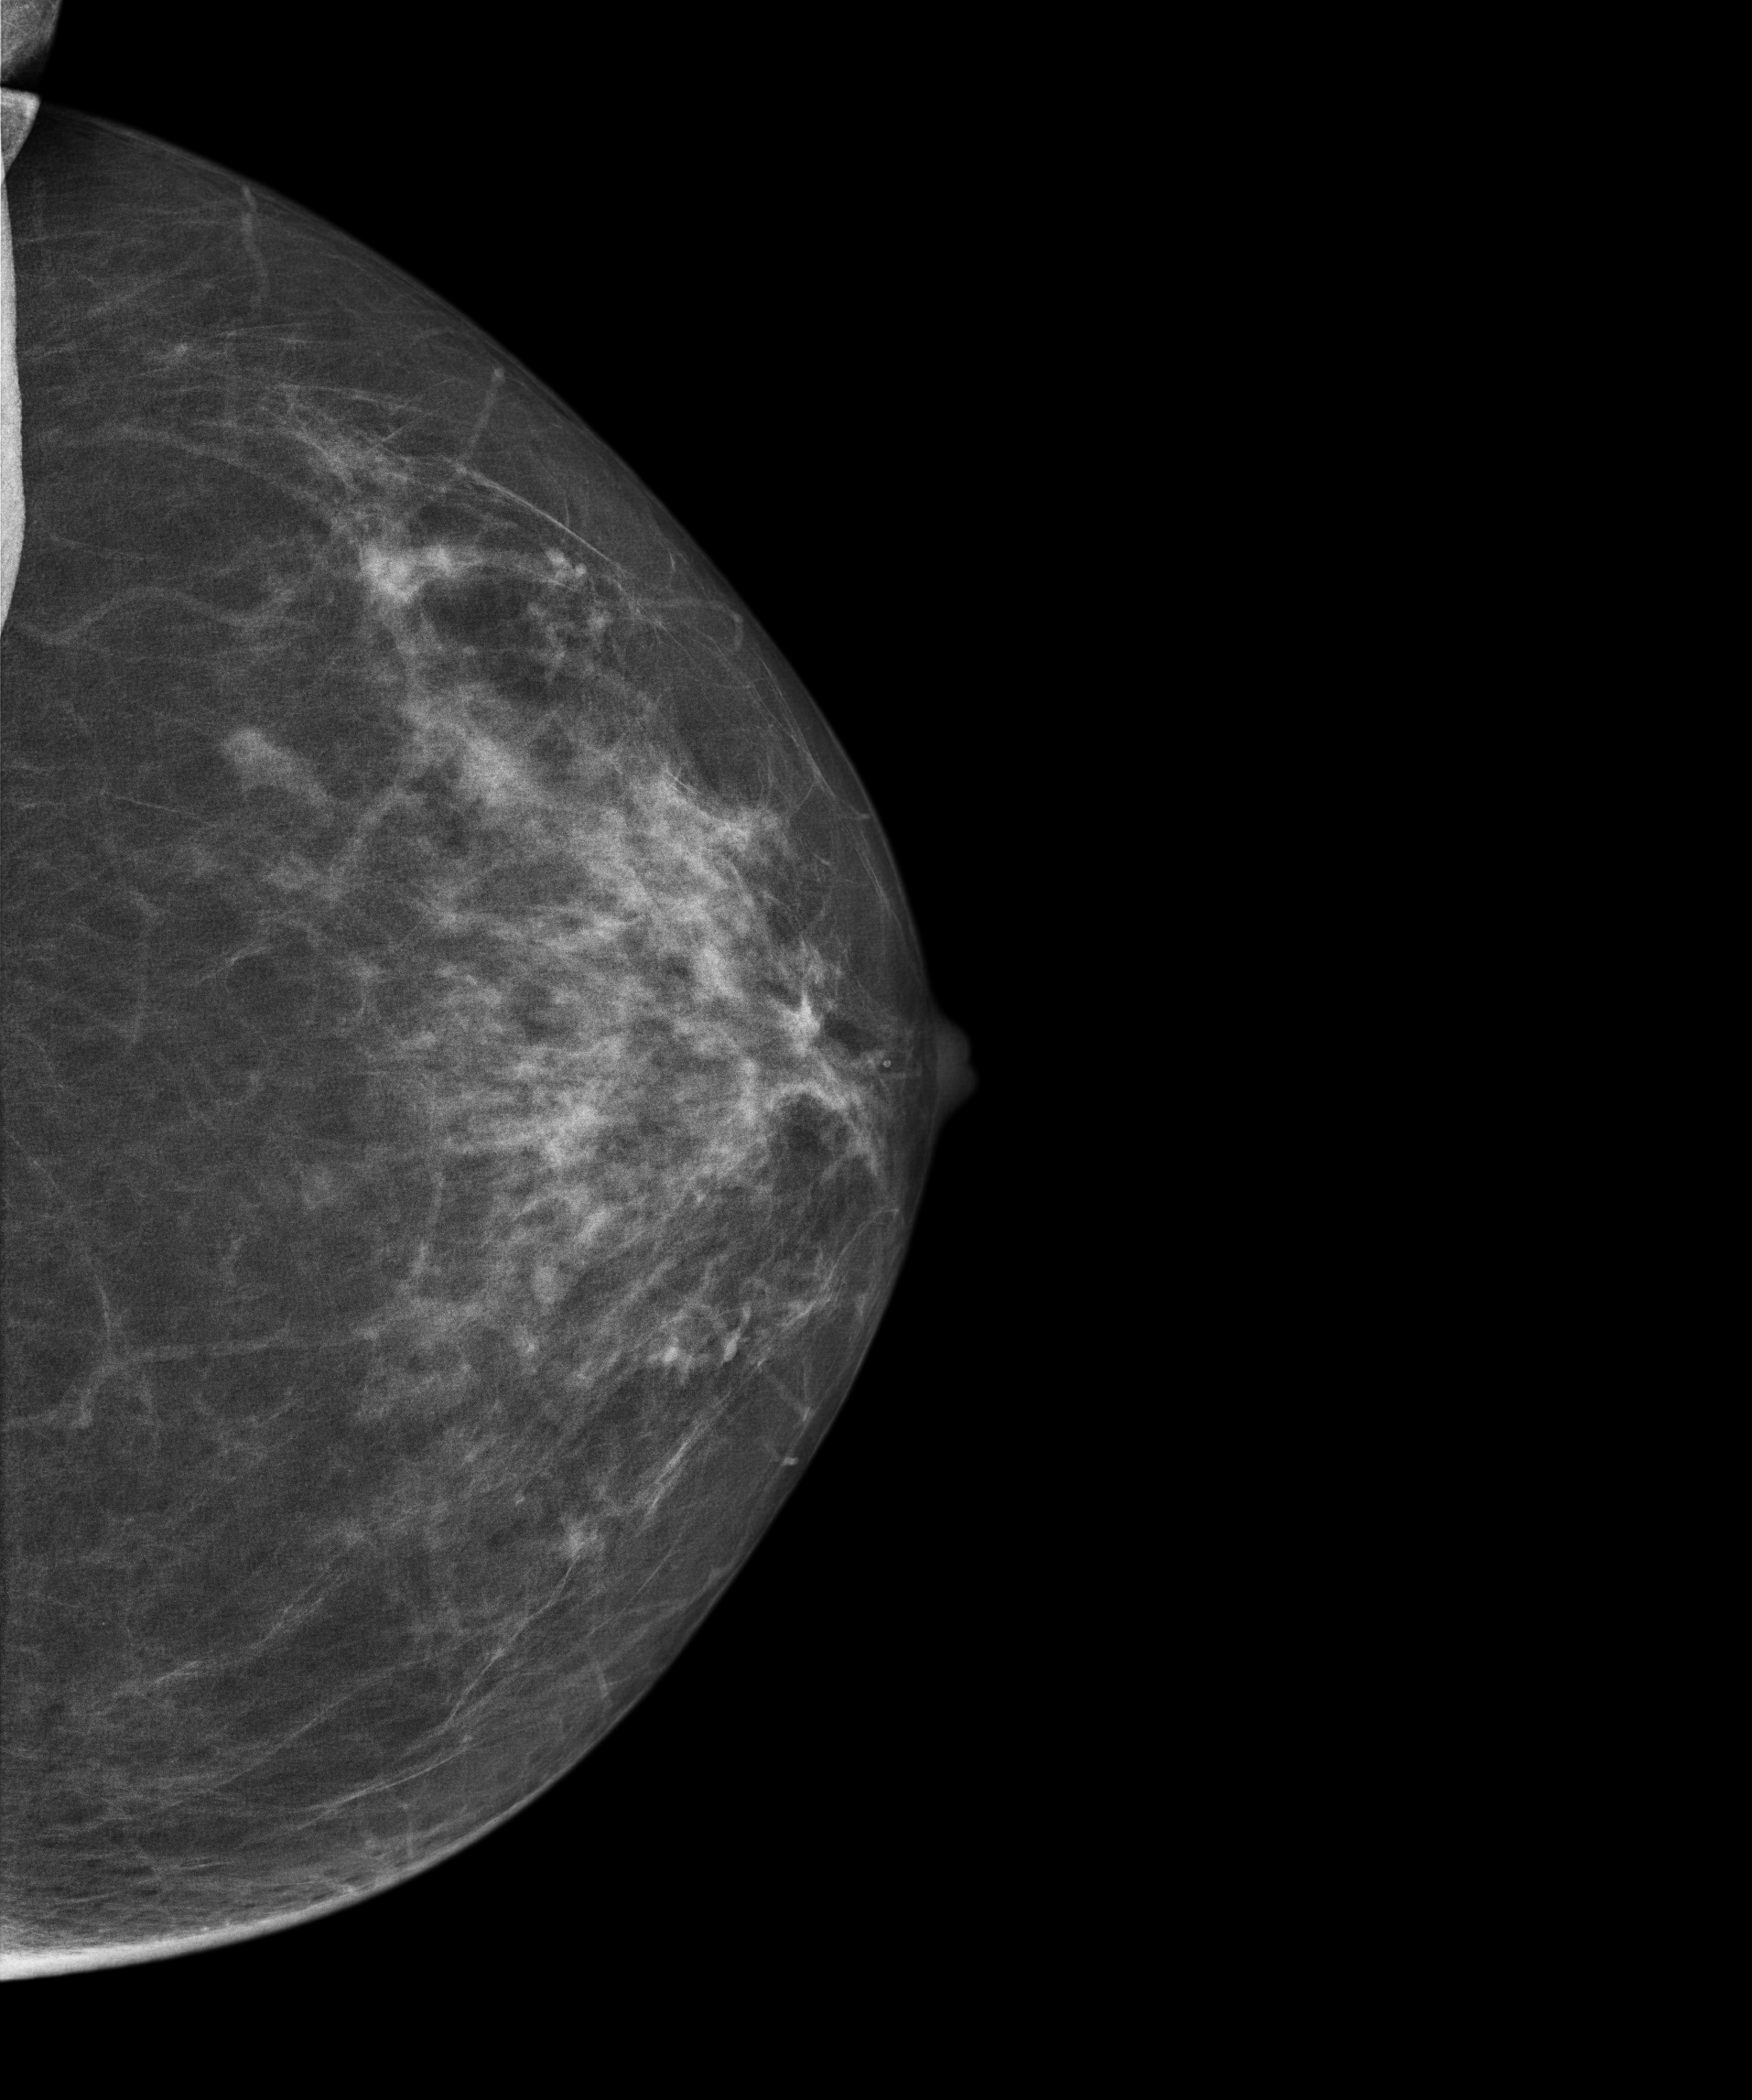
CC mammogram of the left breast. Patient age 60.
Contralateral breast — no documented abnormality on this side.